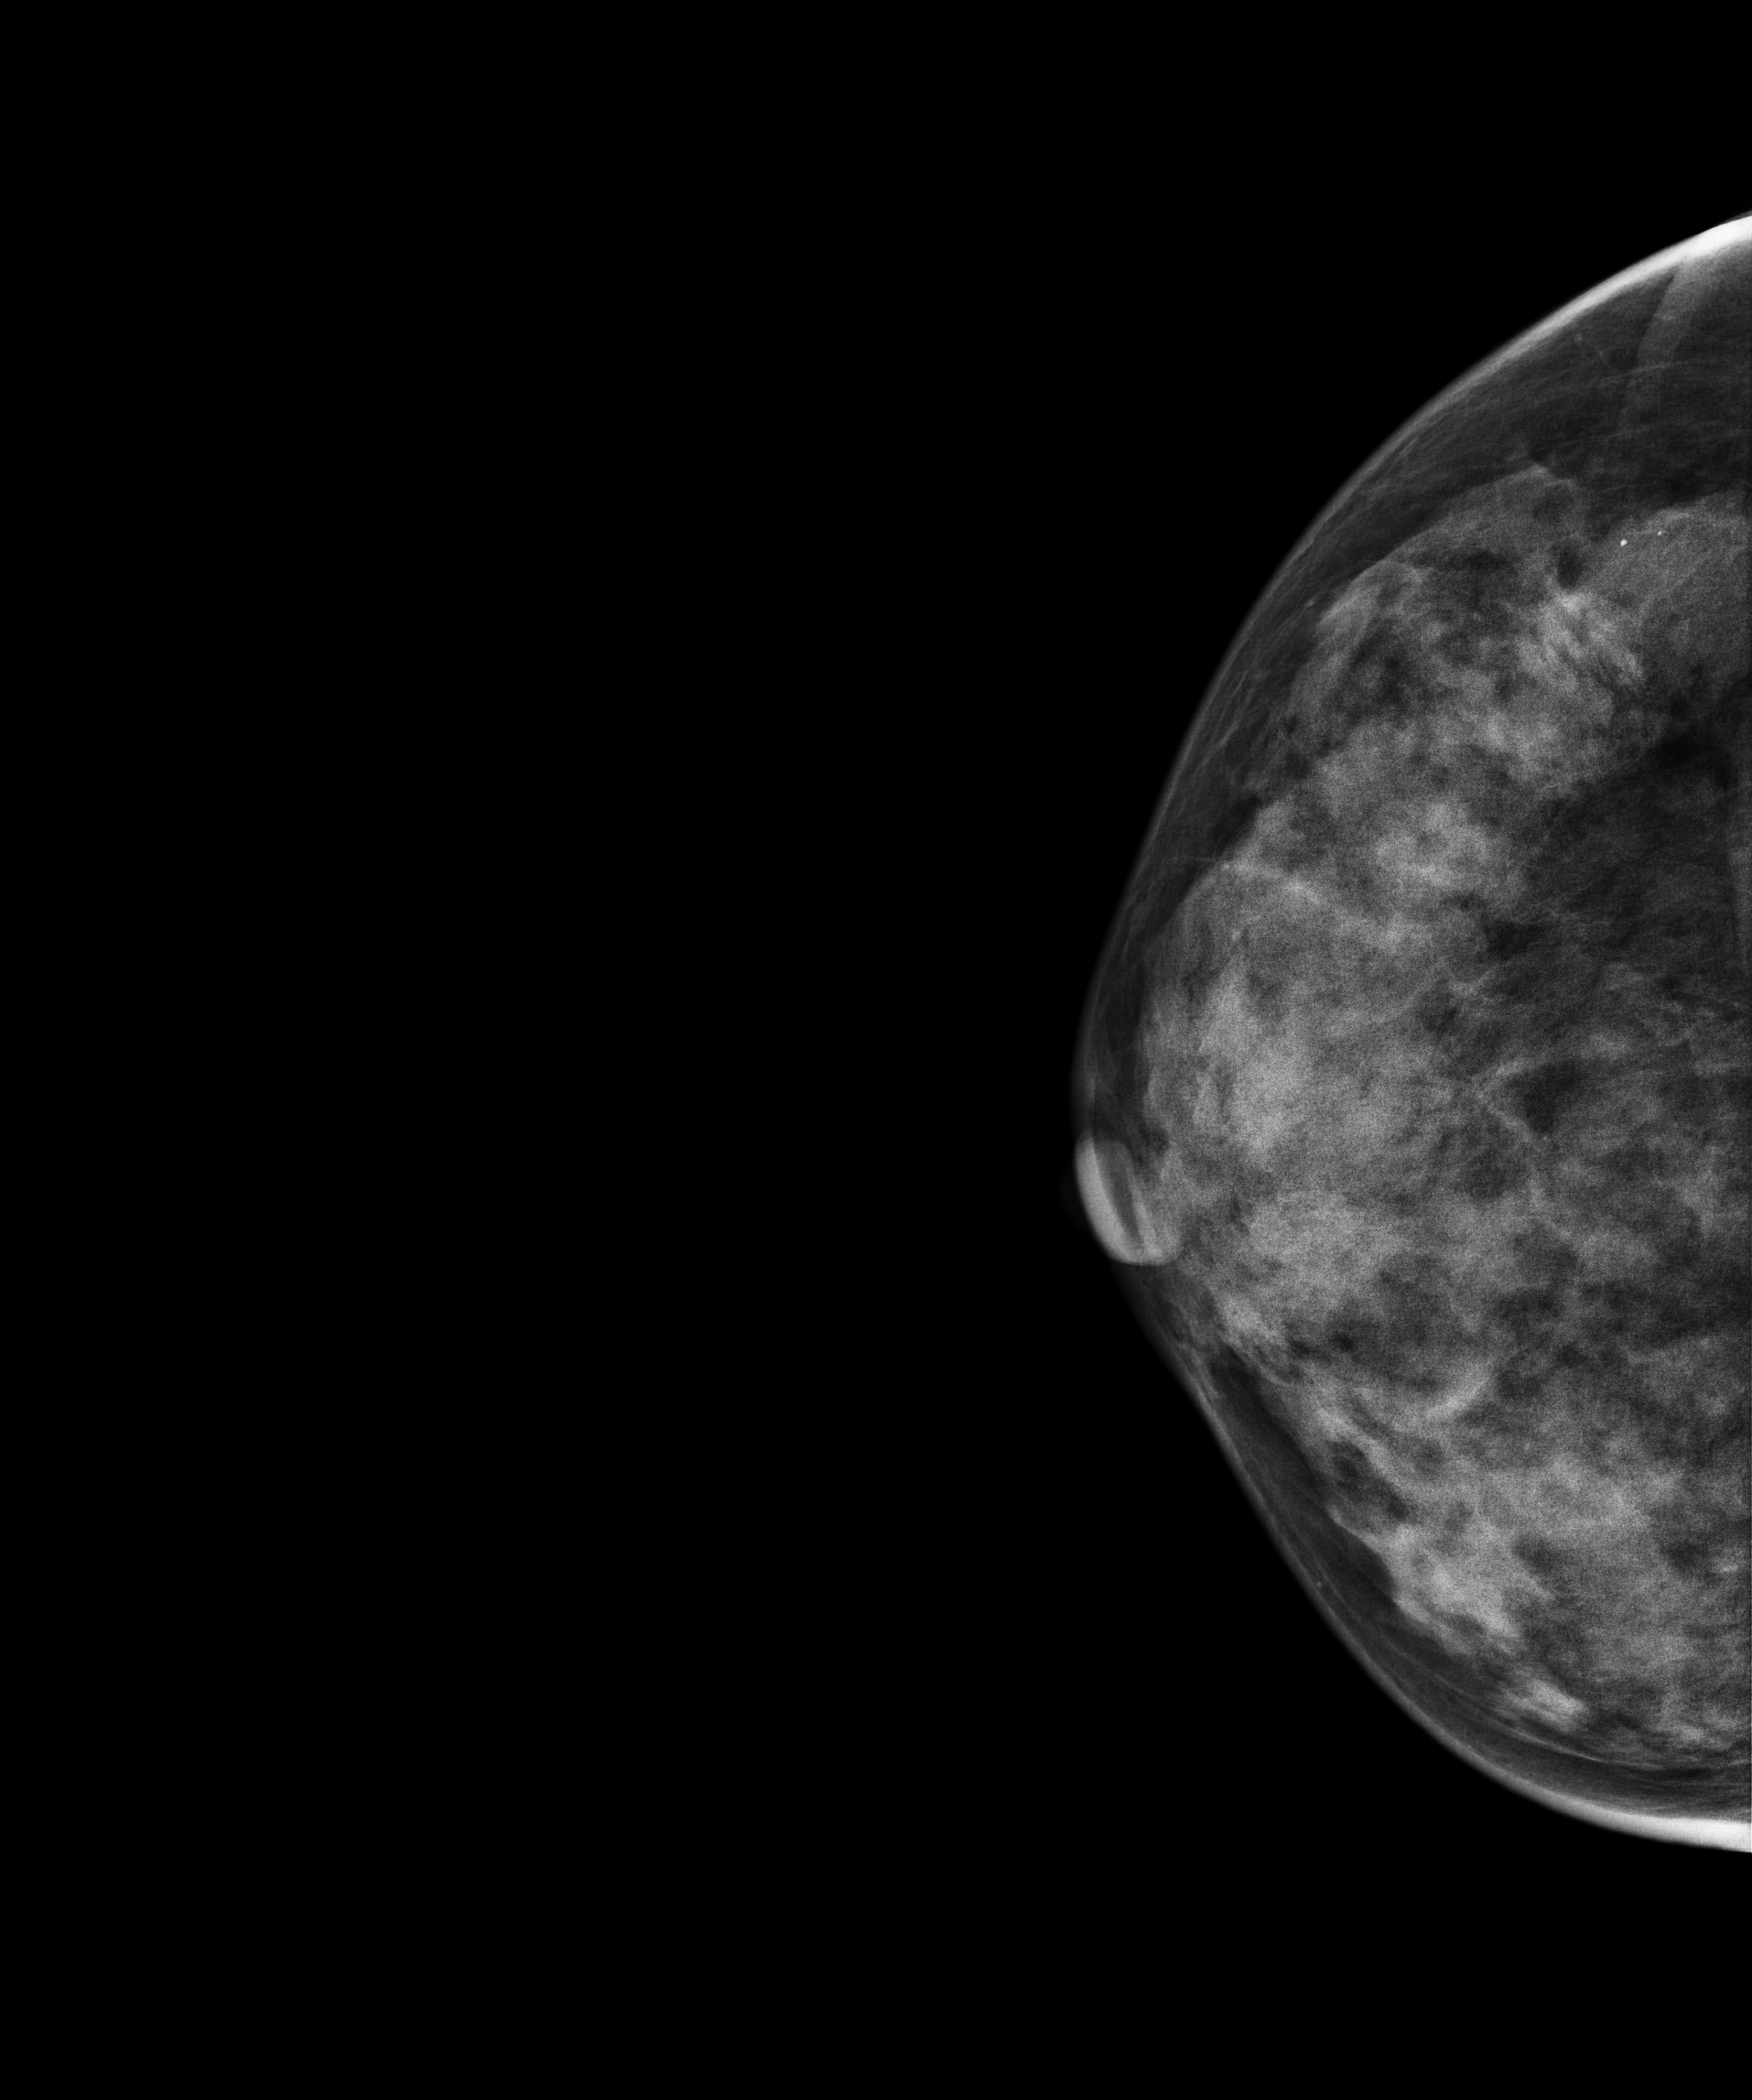
Mammogram, right breast, CC view. 45-year-old patient.
This breast has a mass and calcifications, histologically confirmed benign.